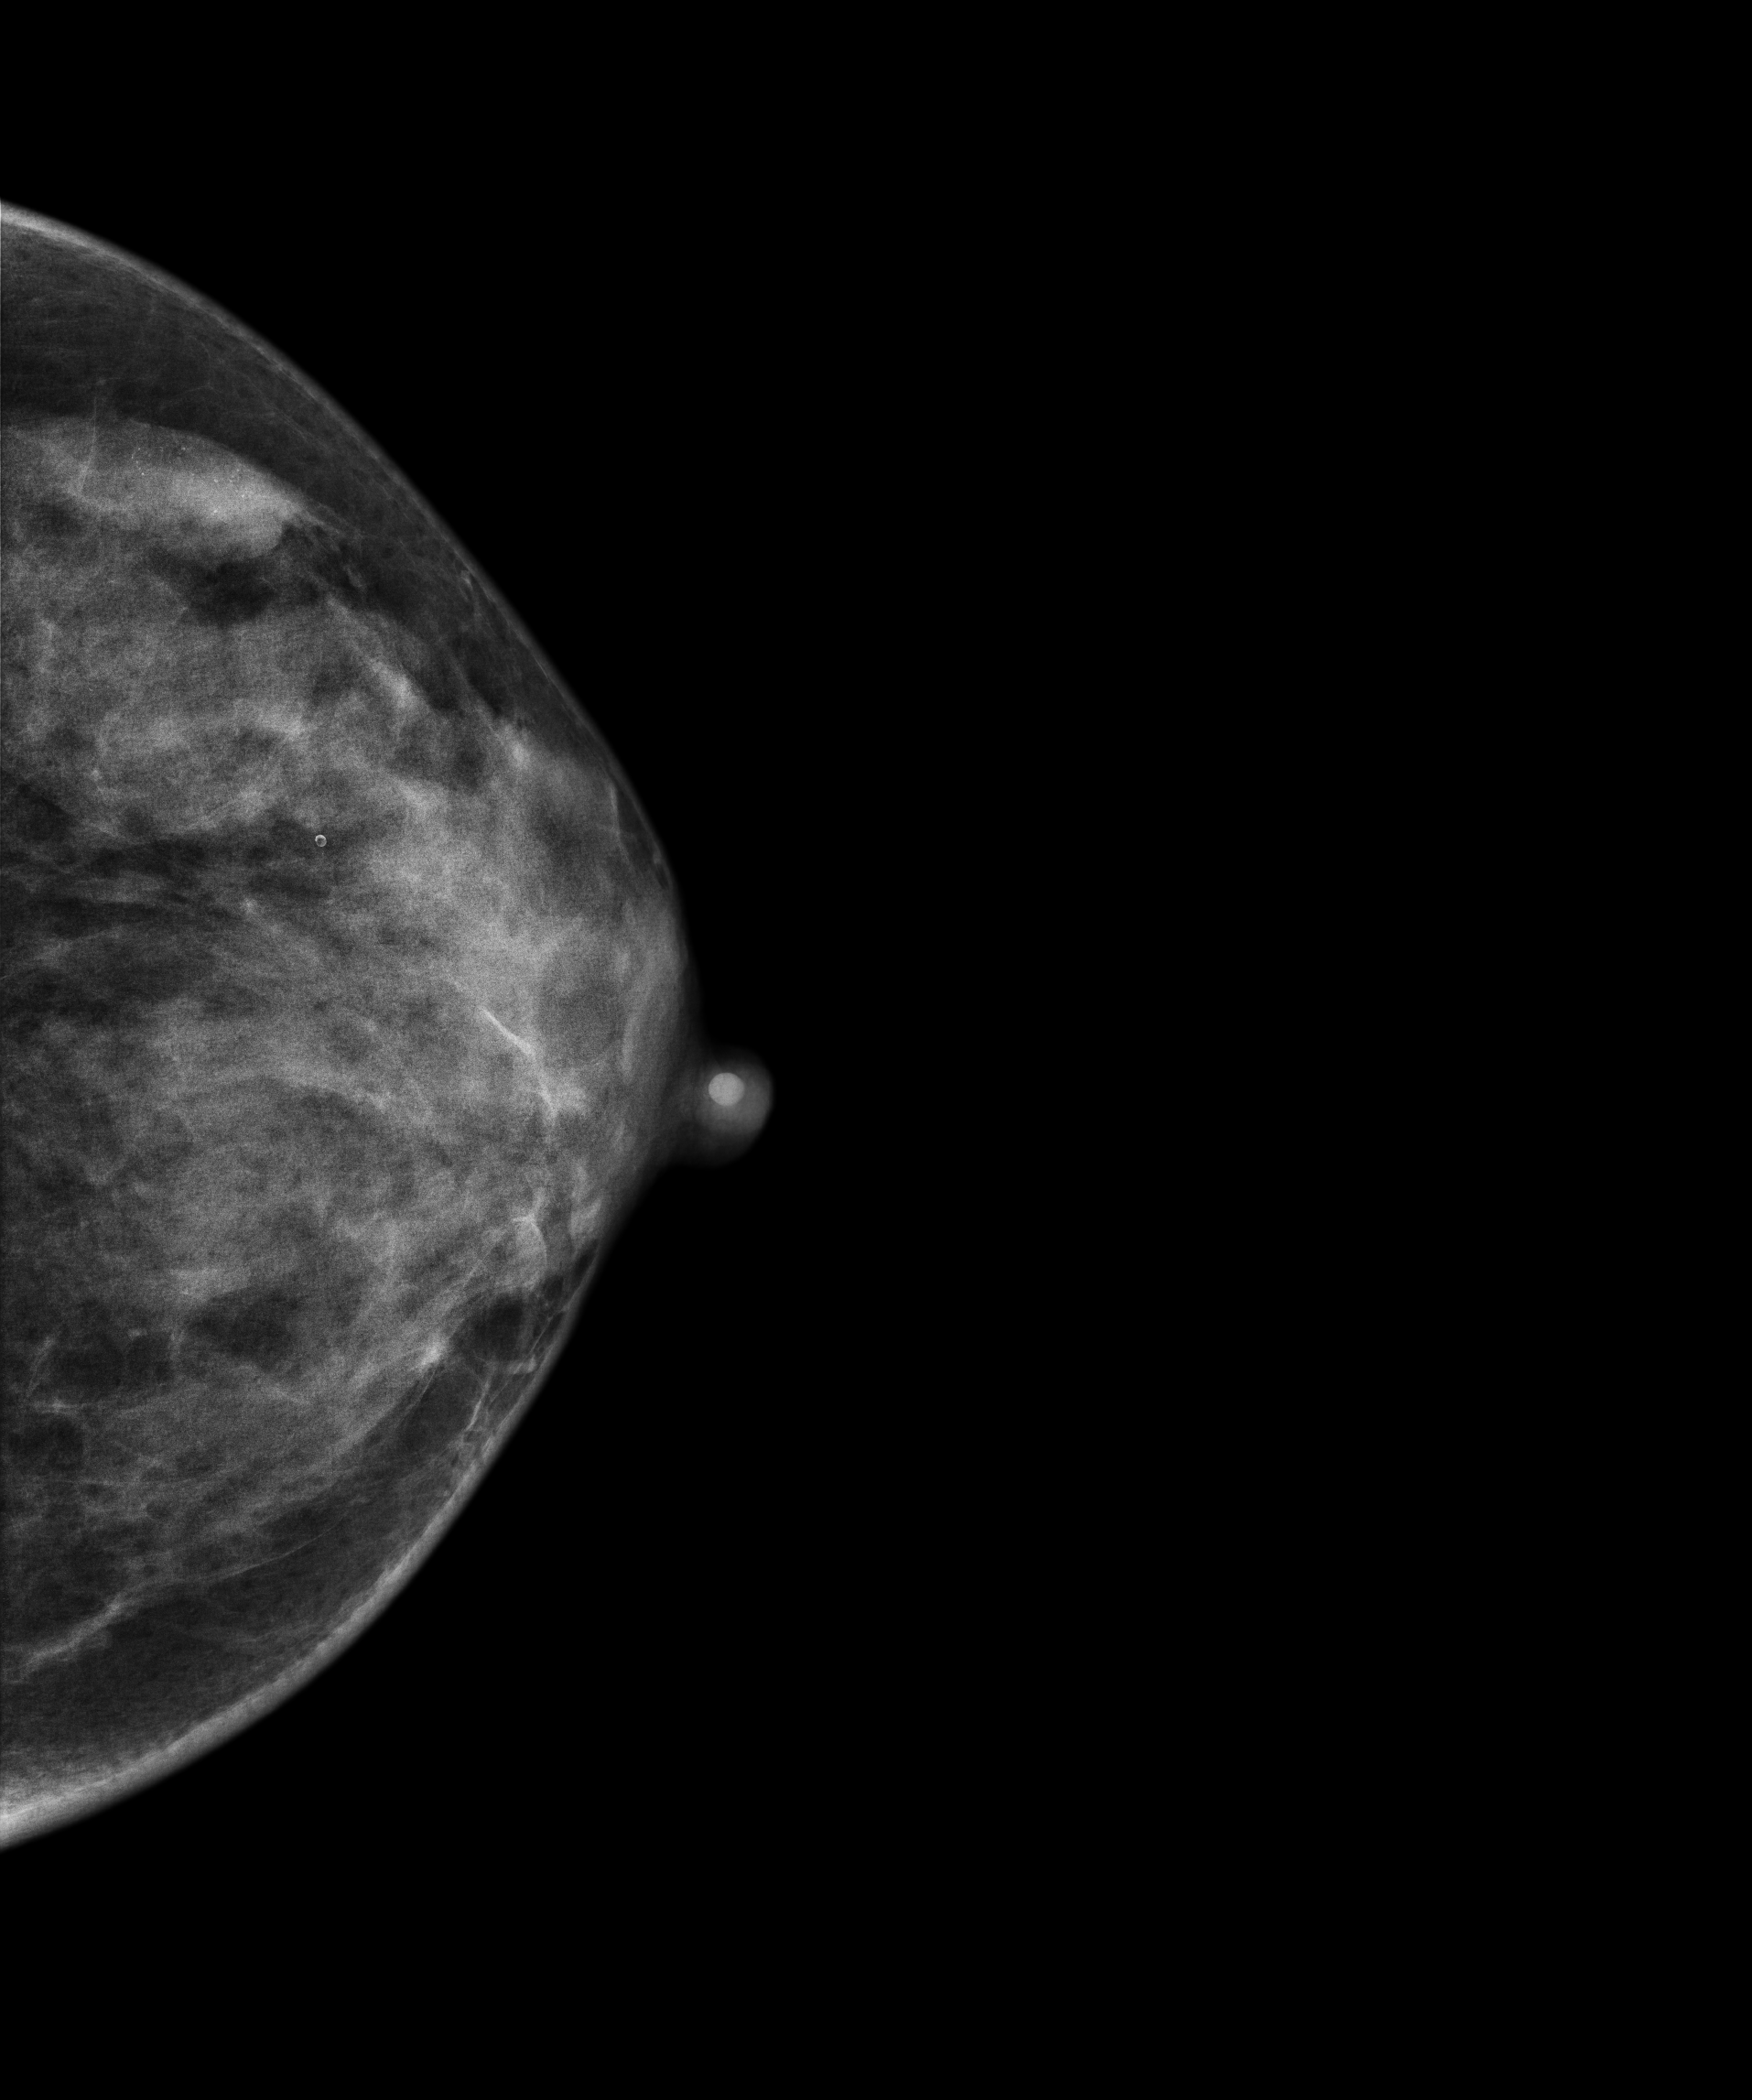
CC mammogram of the left breast. Patient age 42.
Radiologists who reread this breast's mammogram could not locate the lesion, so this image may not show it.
This breast has a mass and calcifications, biopsy-confirmed malignant.